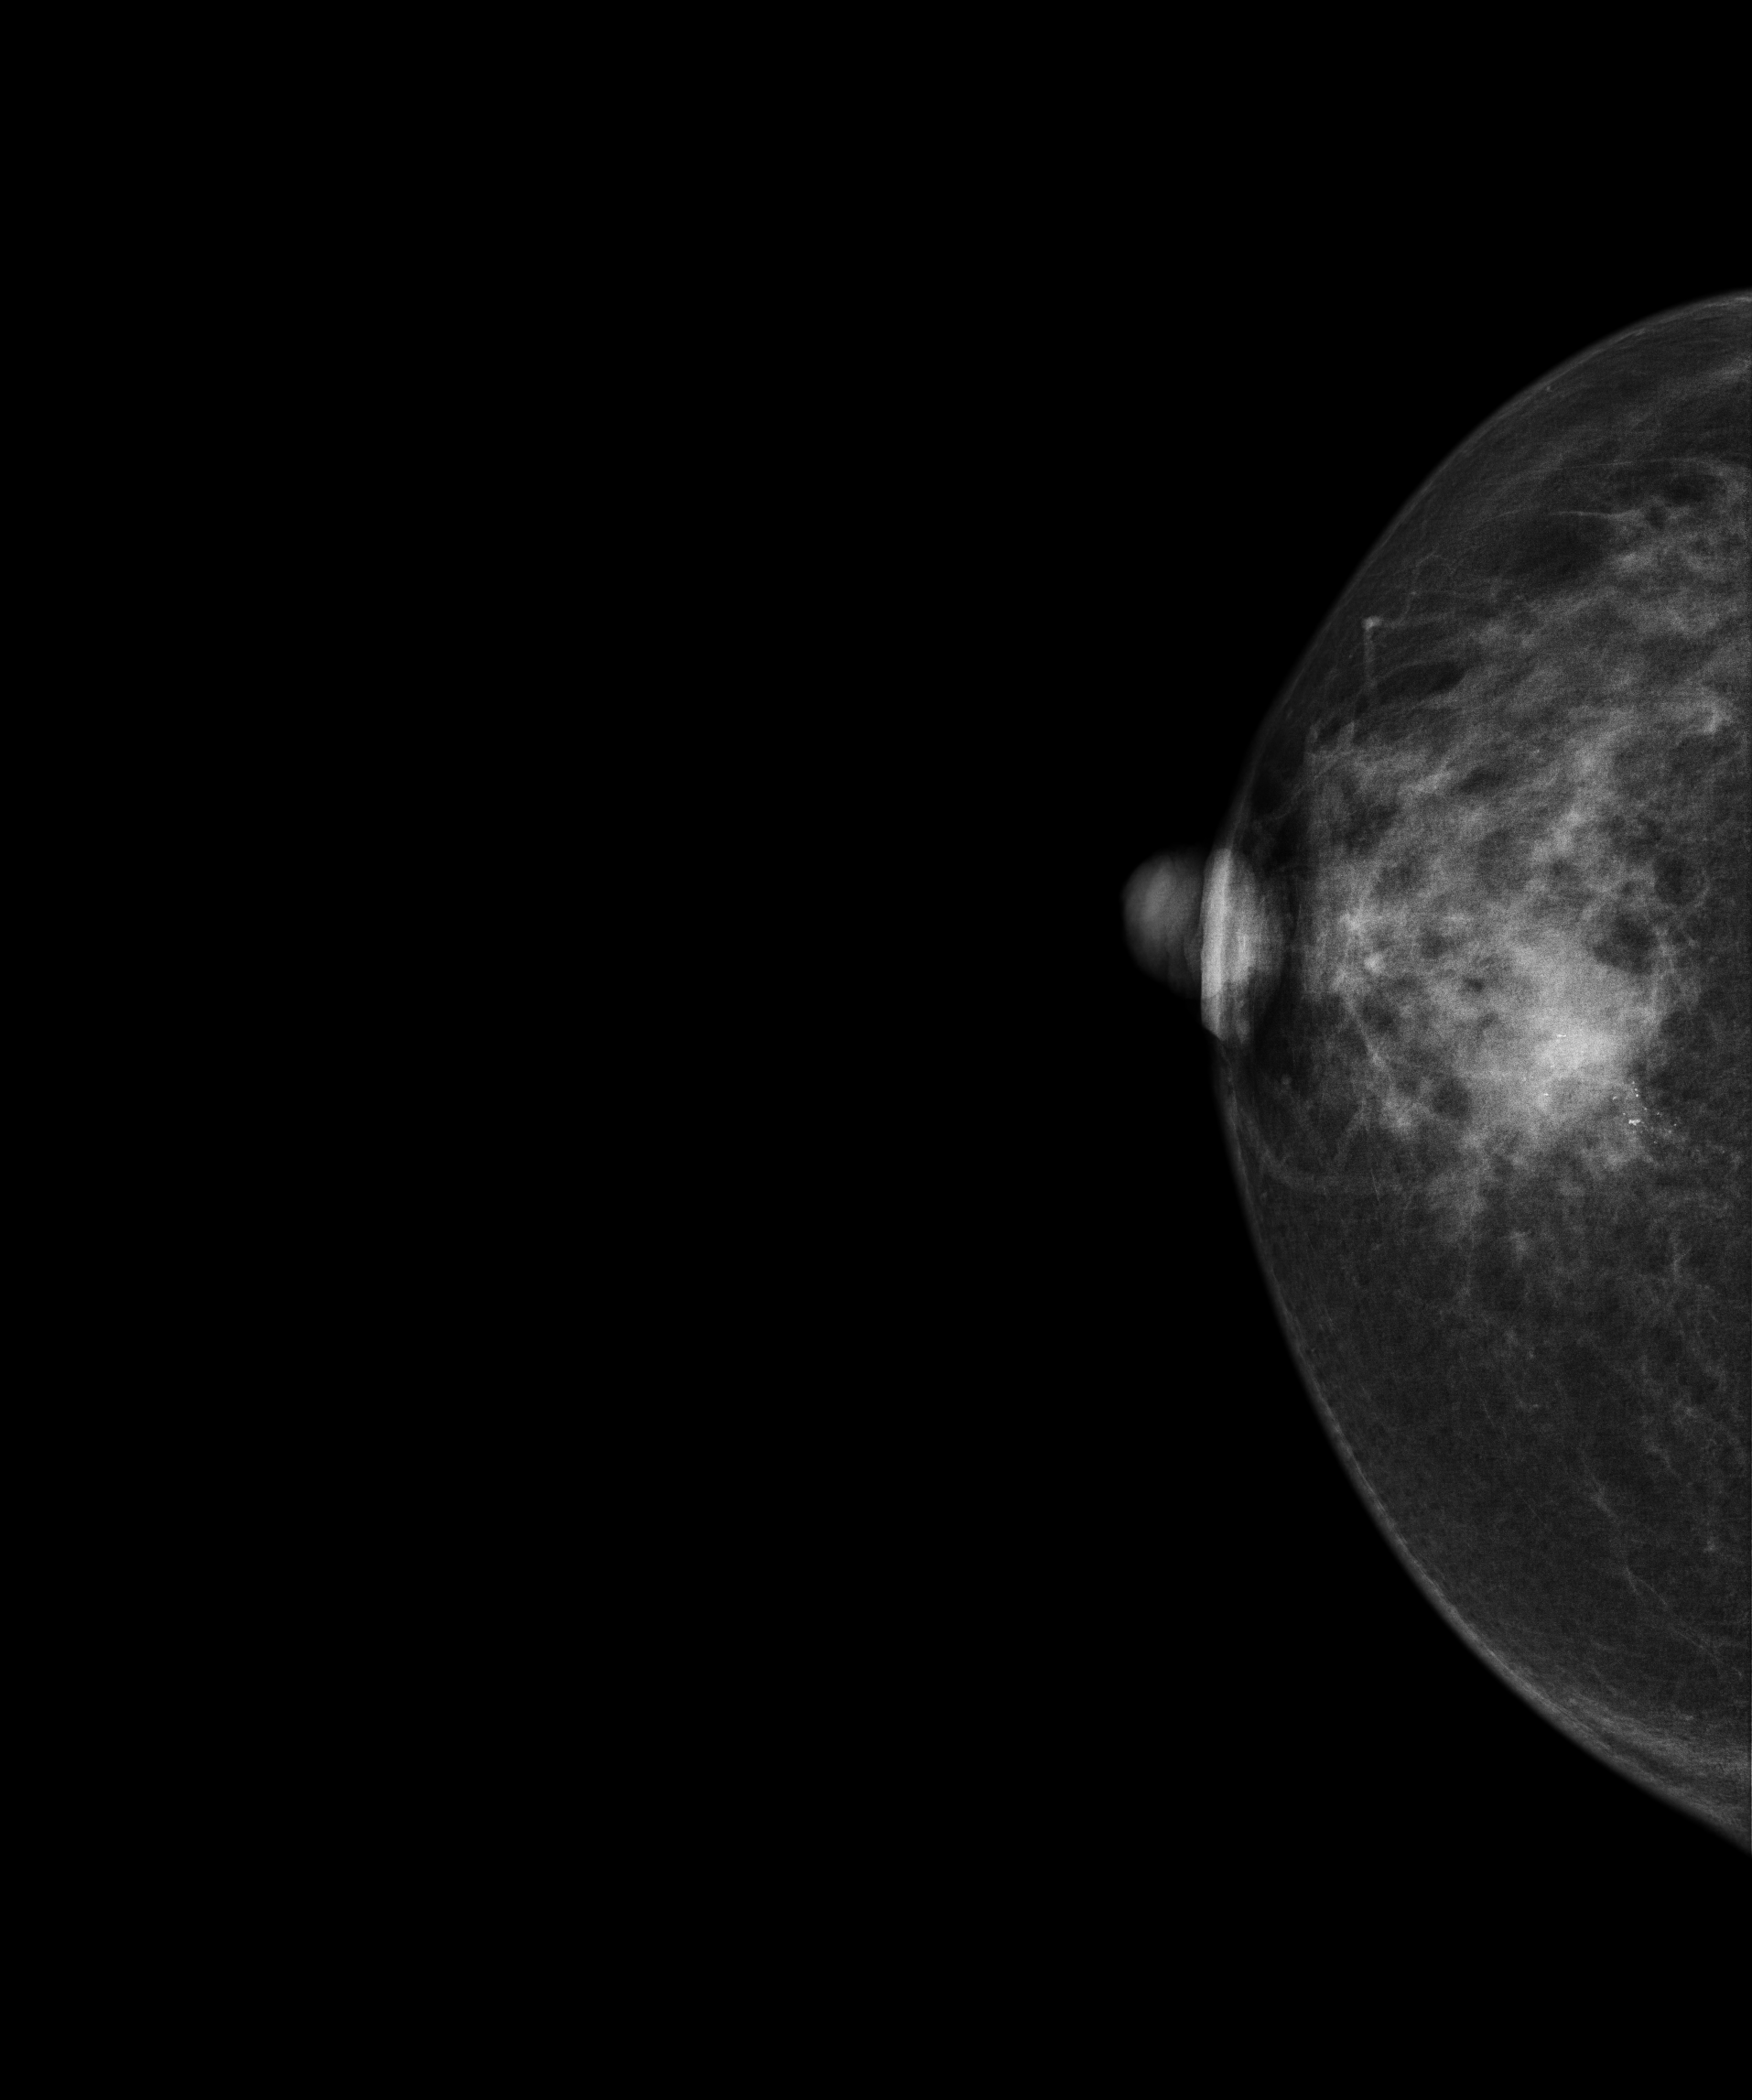
Mammogram, right breast, cranio-caudal view. Patient age 55.
This breast has a mass and calcifications, biopsy-proven malignant. Molecular subtype: luminal A.